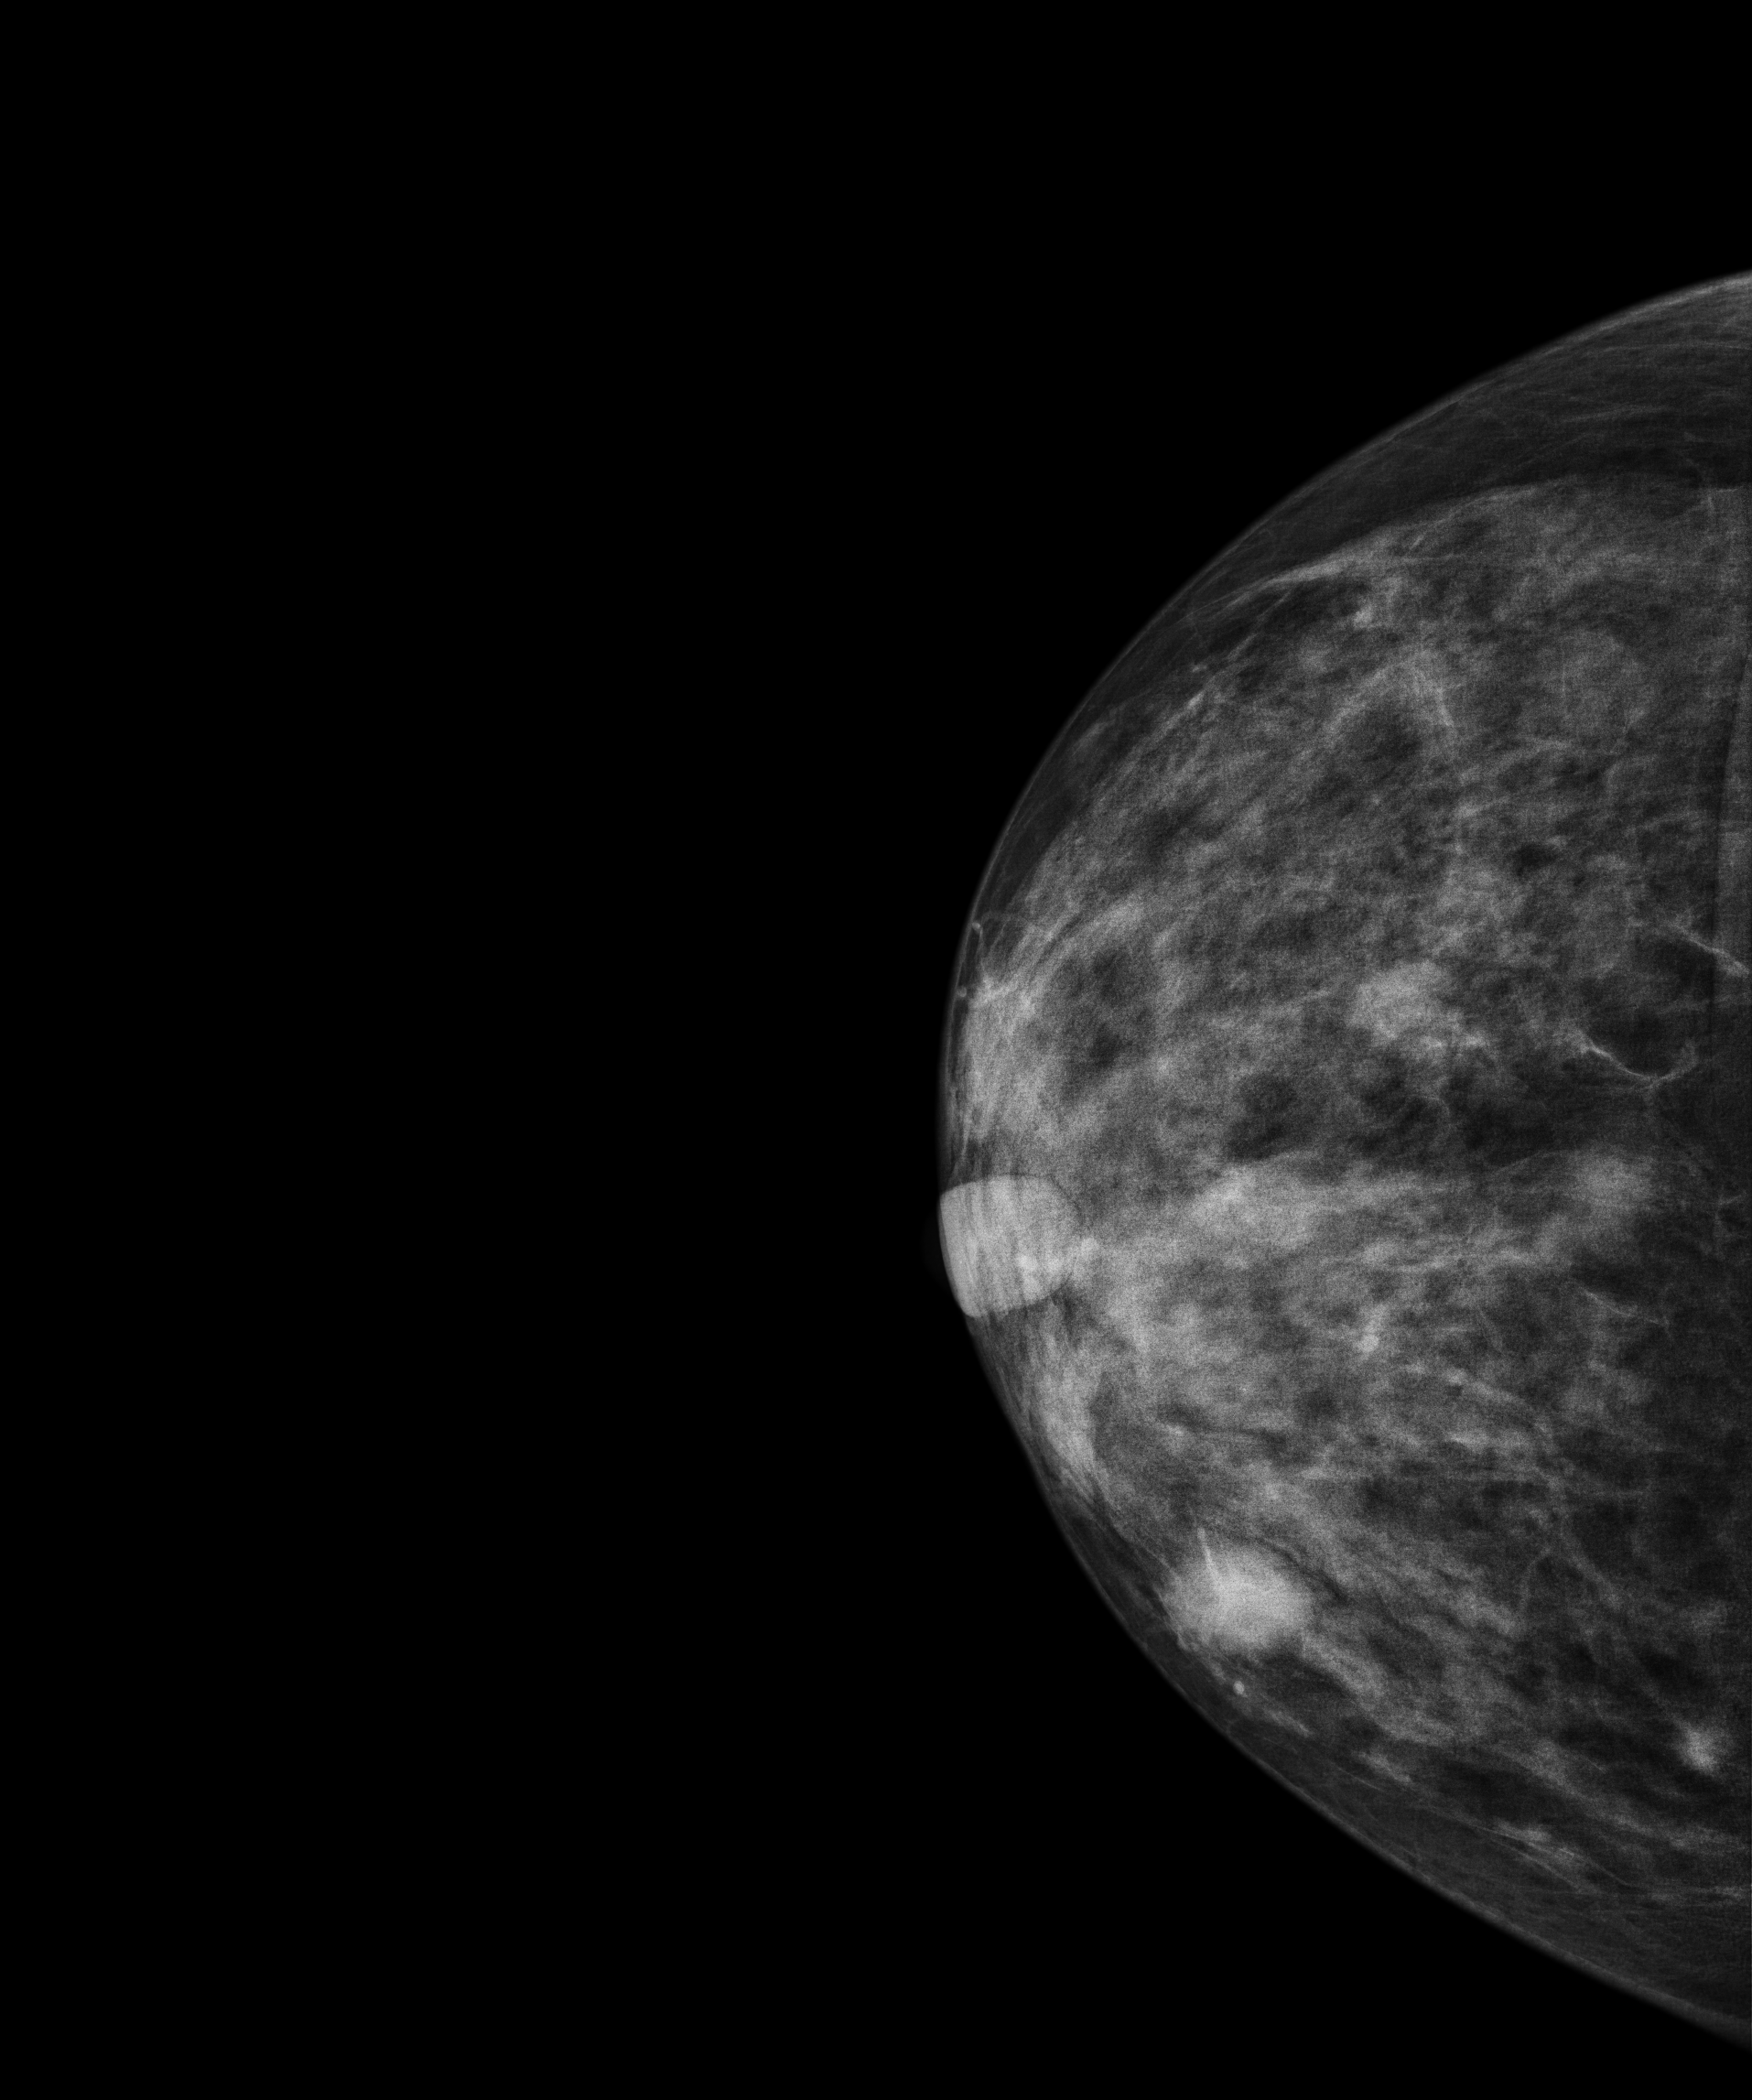
Mammogram — right cranio-caudal. Patient age 39.
This breast has a mass, biopsy-proven malignant.